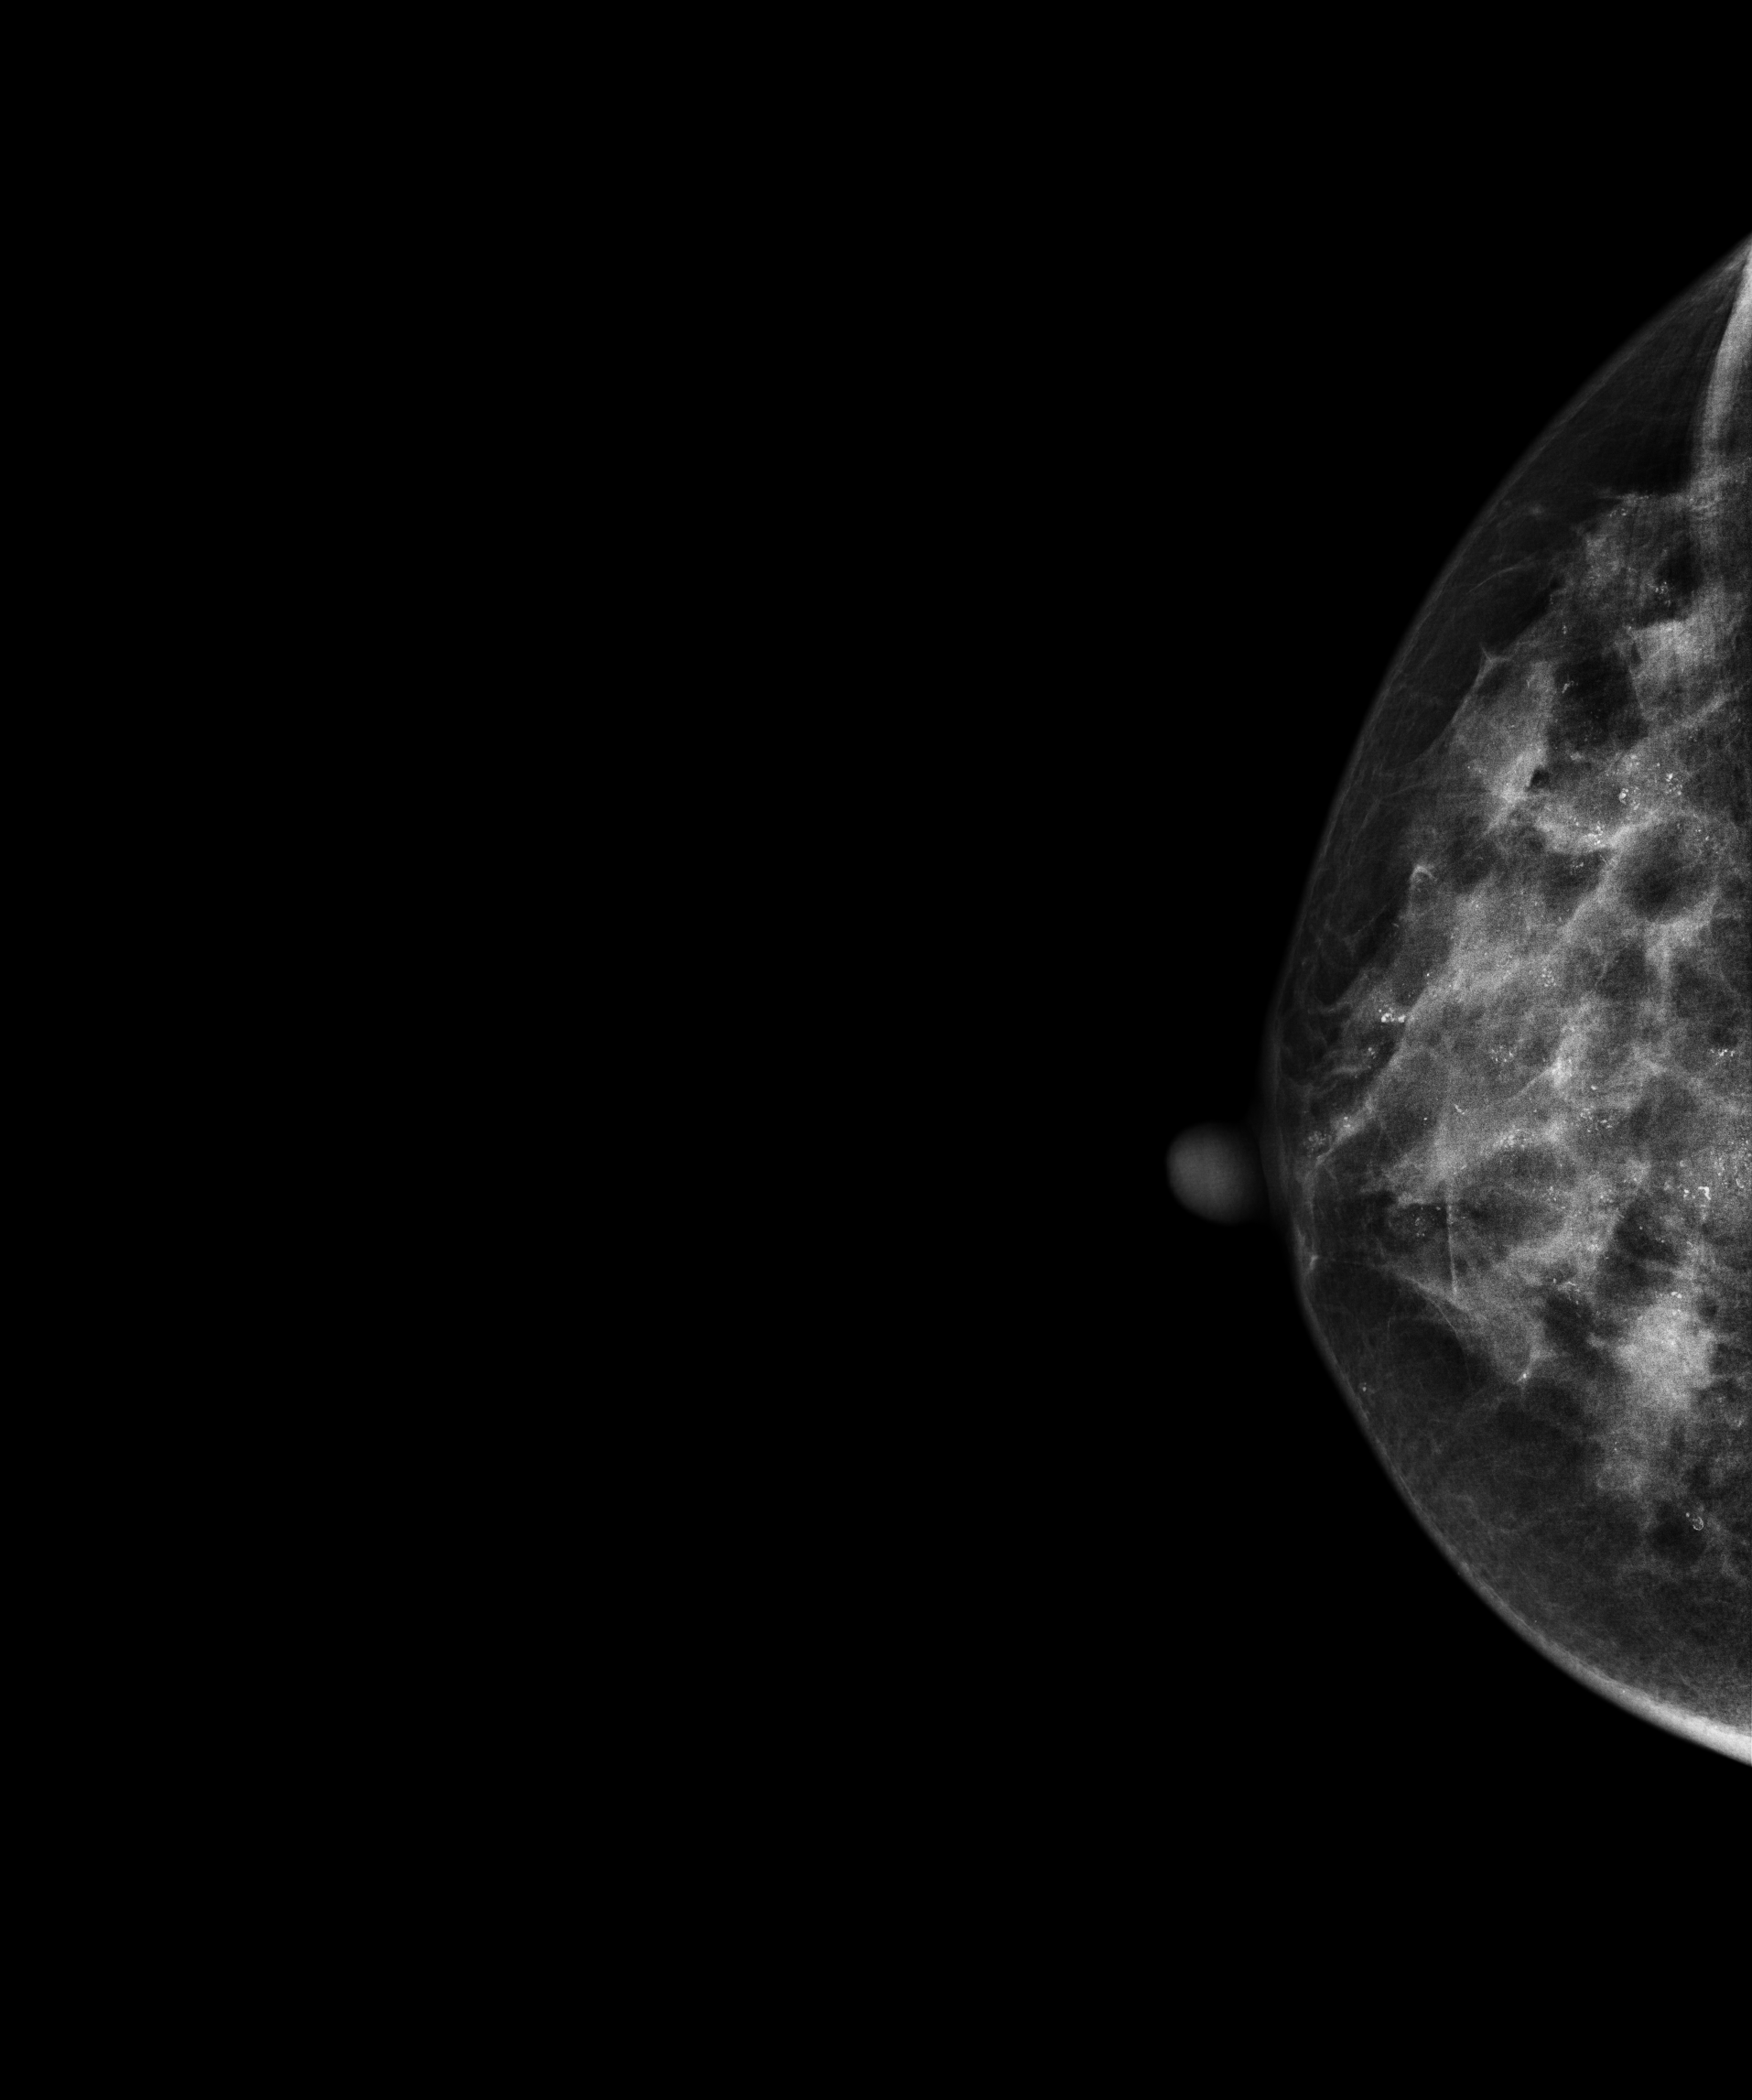
Cranio-caudal mammogram of the right breast. 55 y/o patient.
This breast has calcifications, pathology-confirmed malignant. Molecular subtype: luminal B.